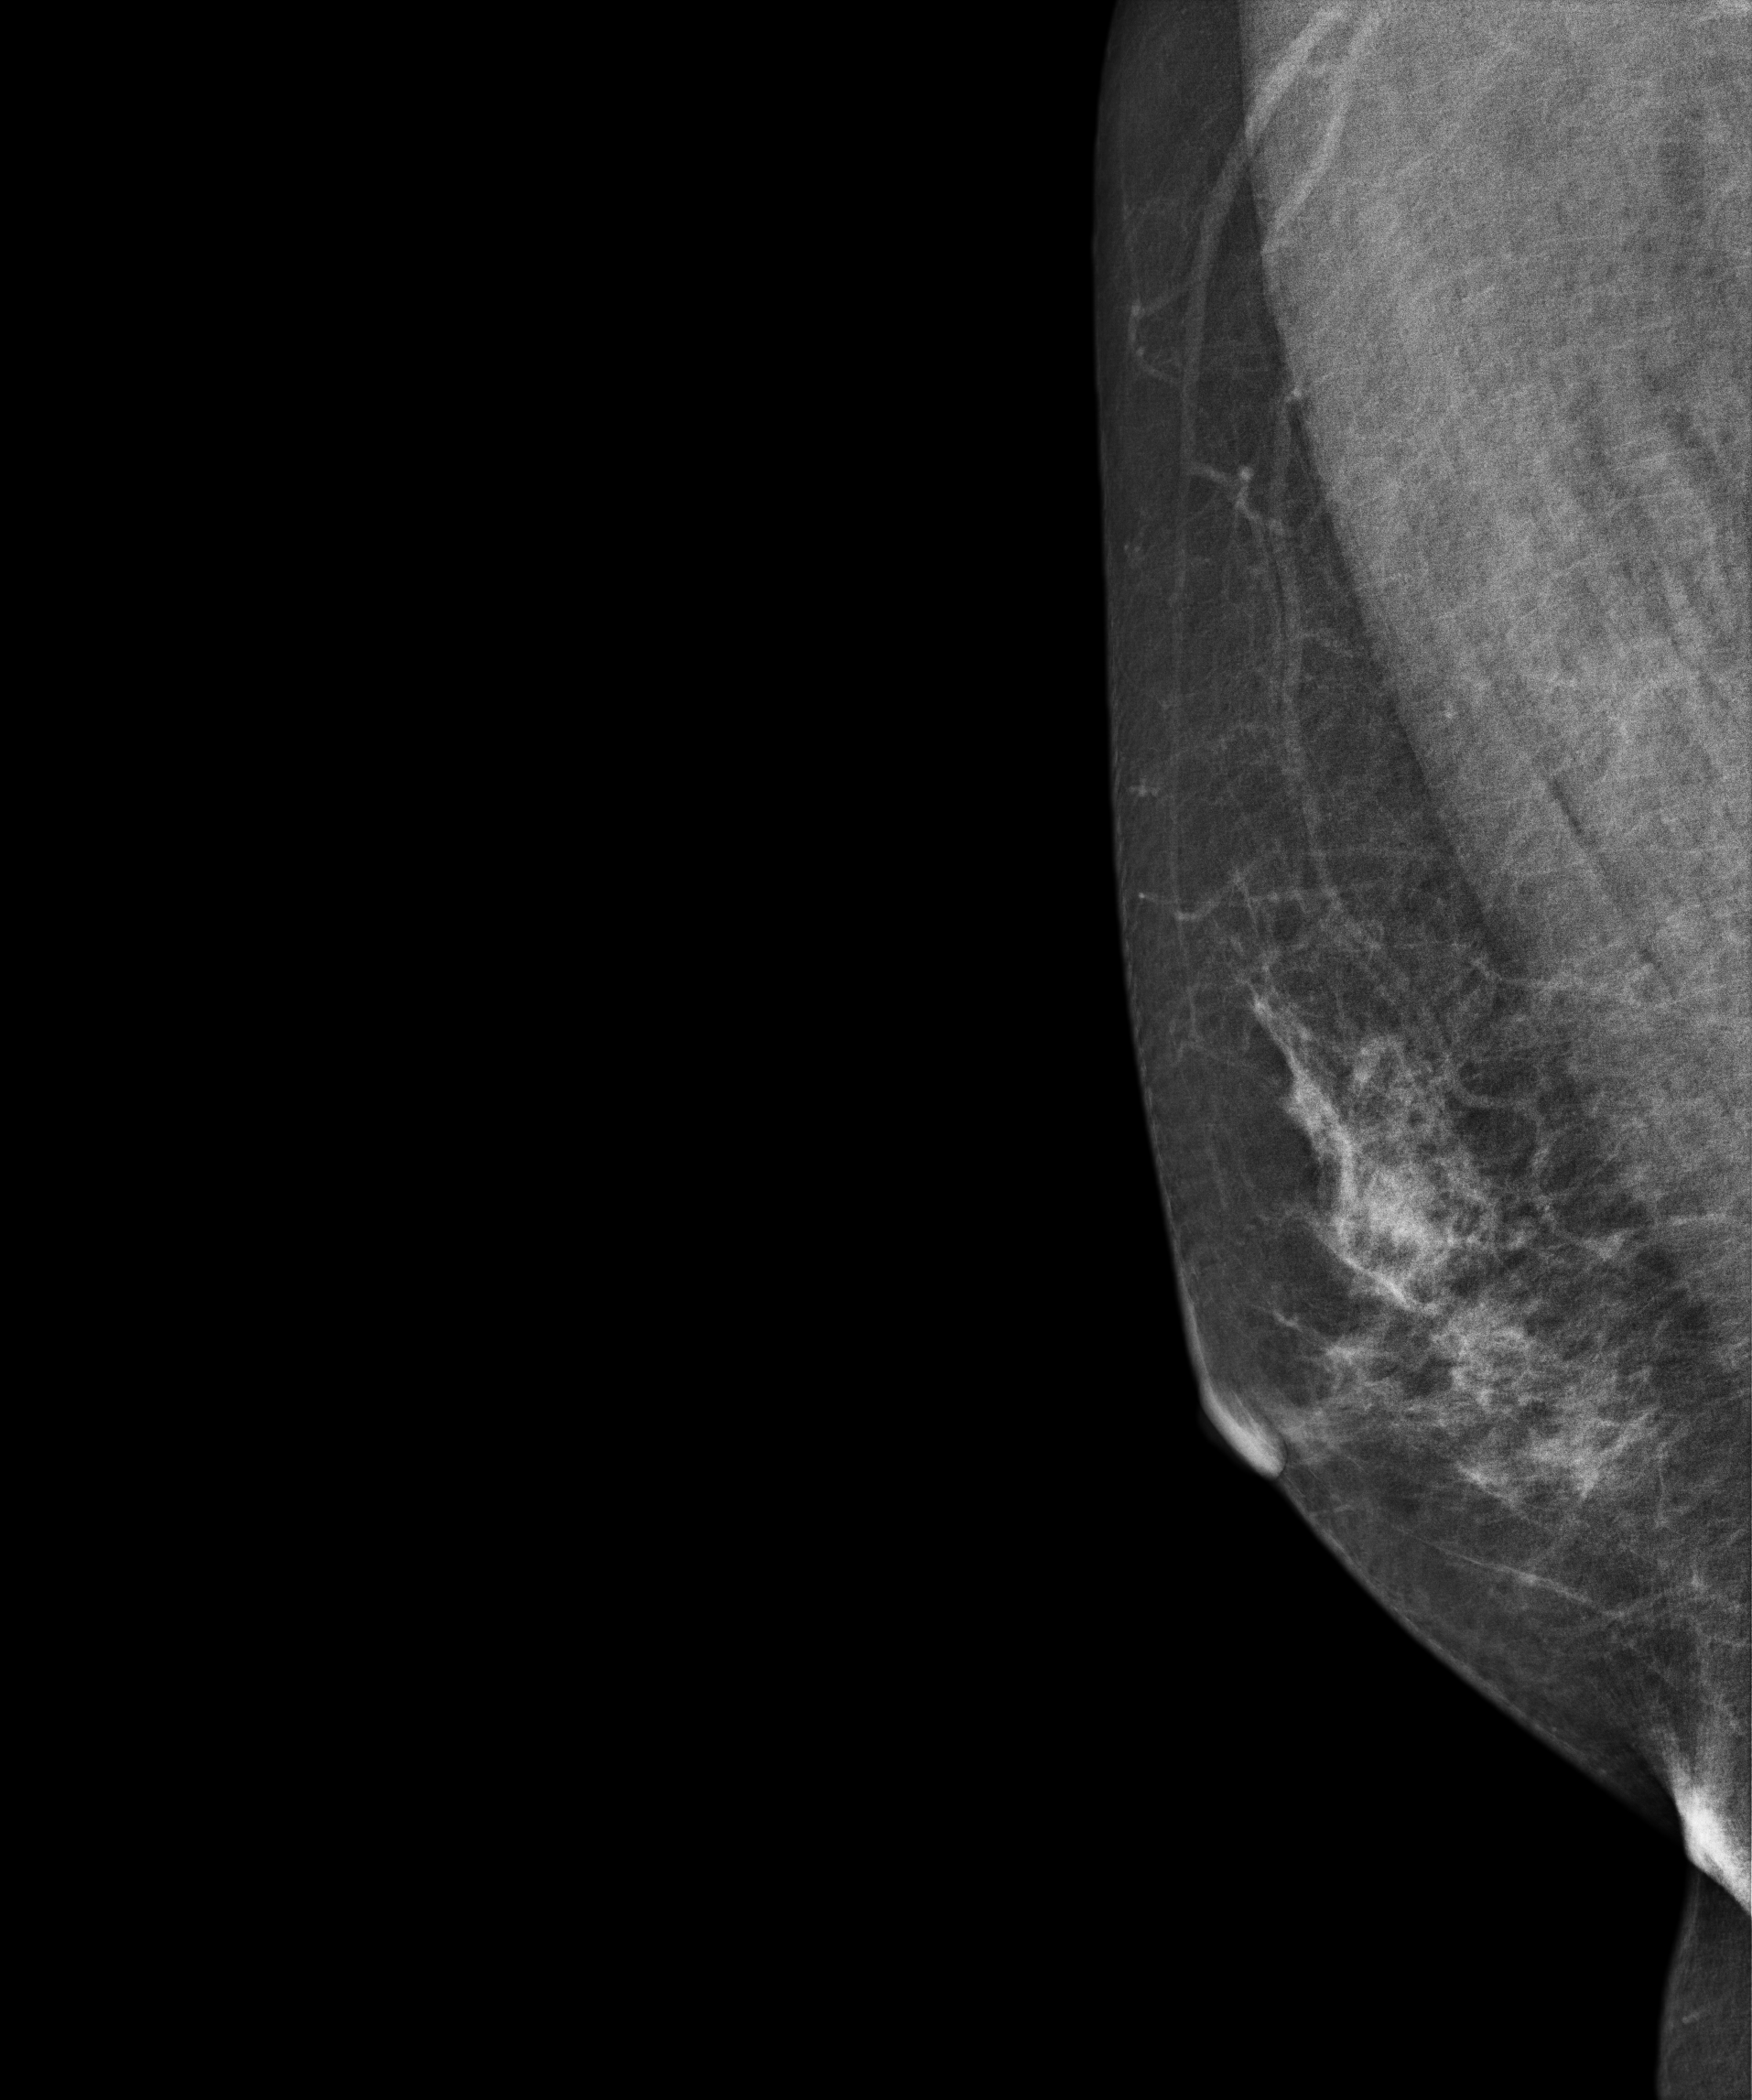
Mammogram, right breast, medio-lateral oblique view. Patient age 61.
Contralateral breast — no documented abnormality on this side.